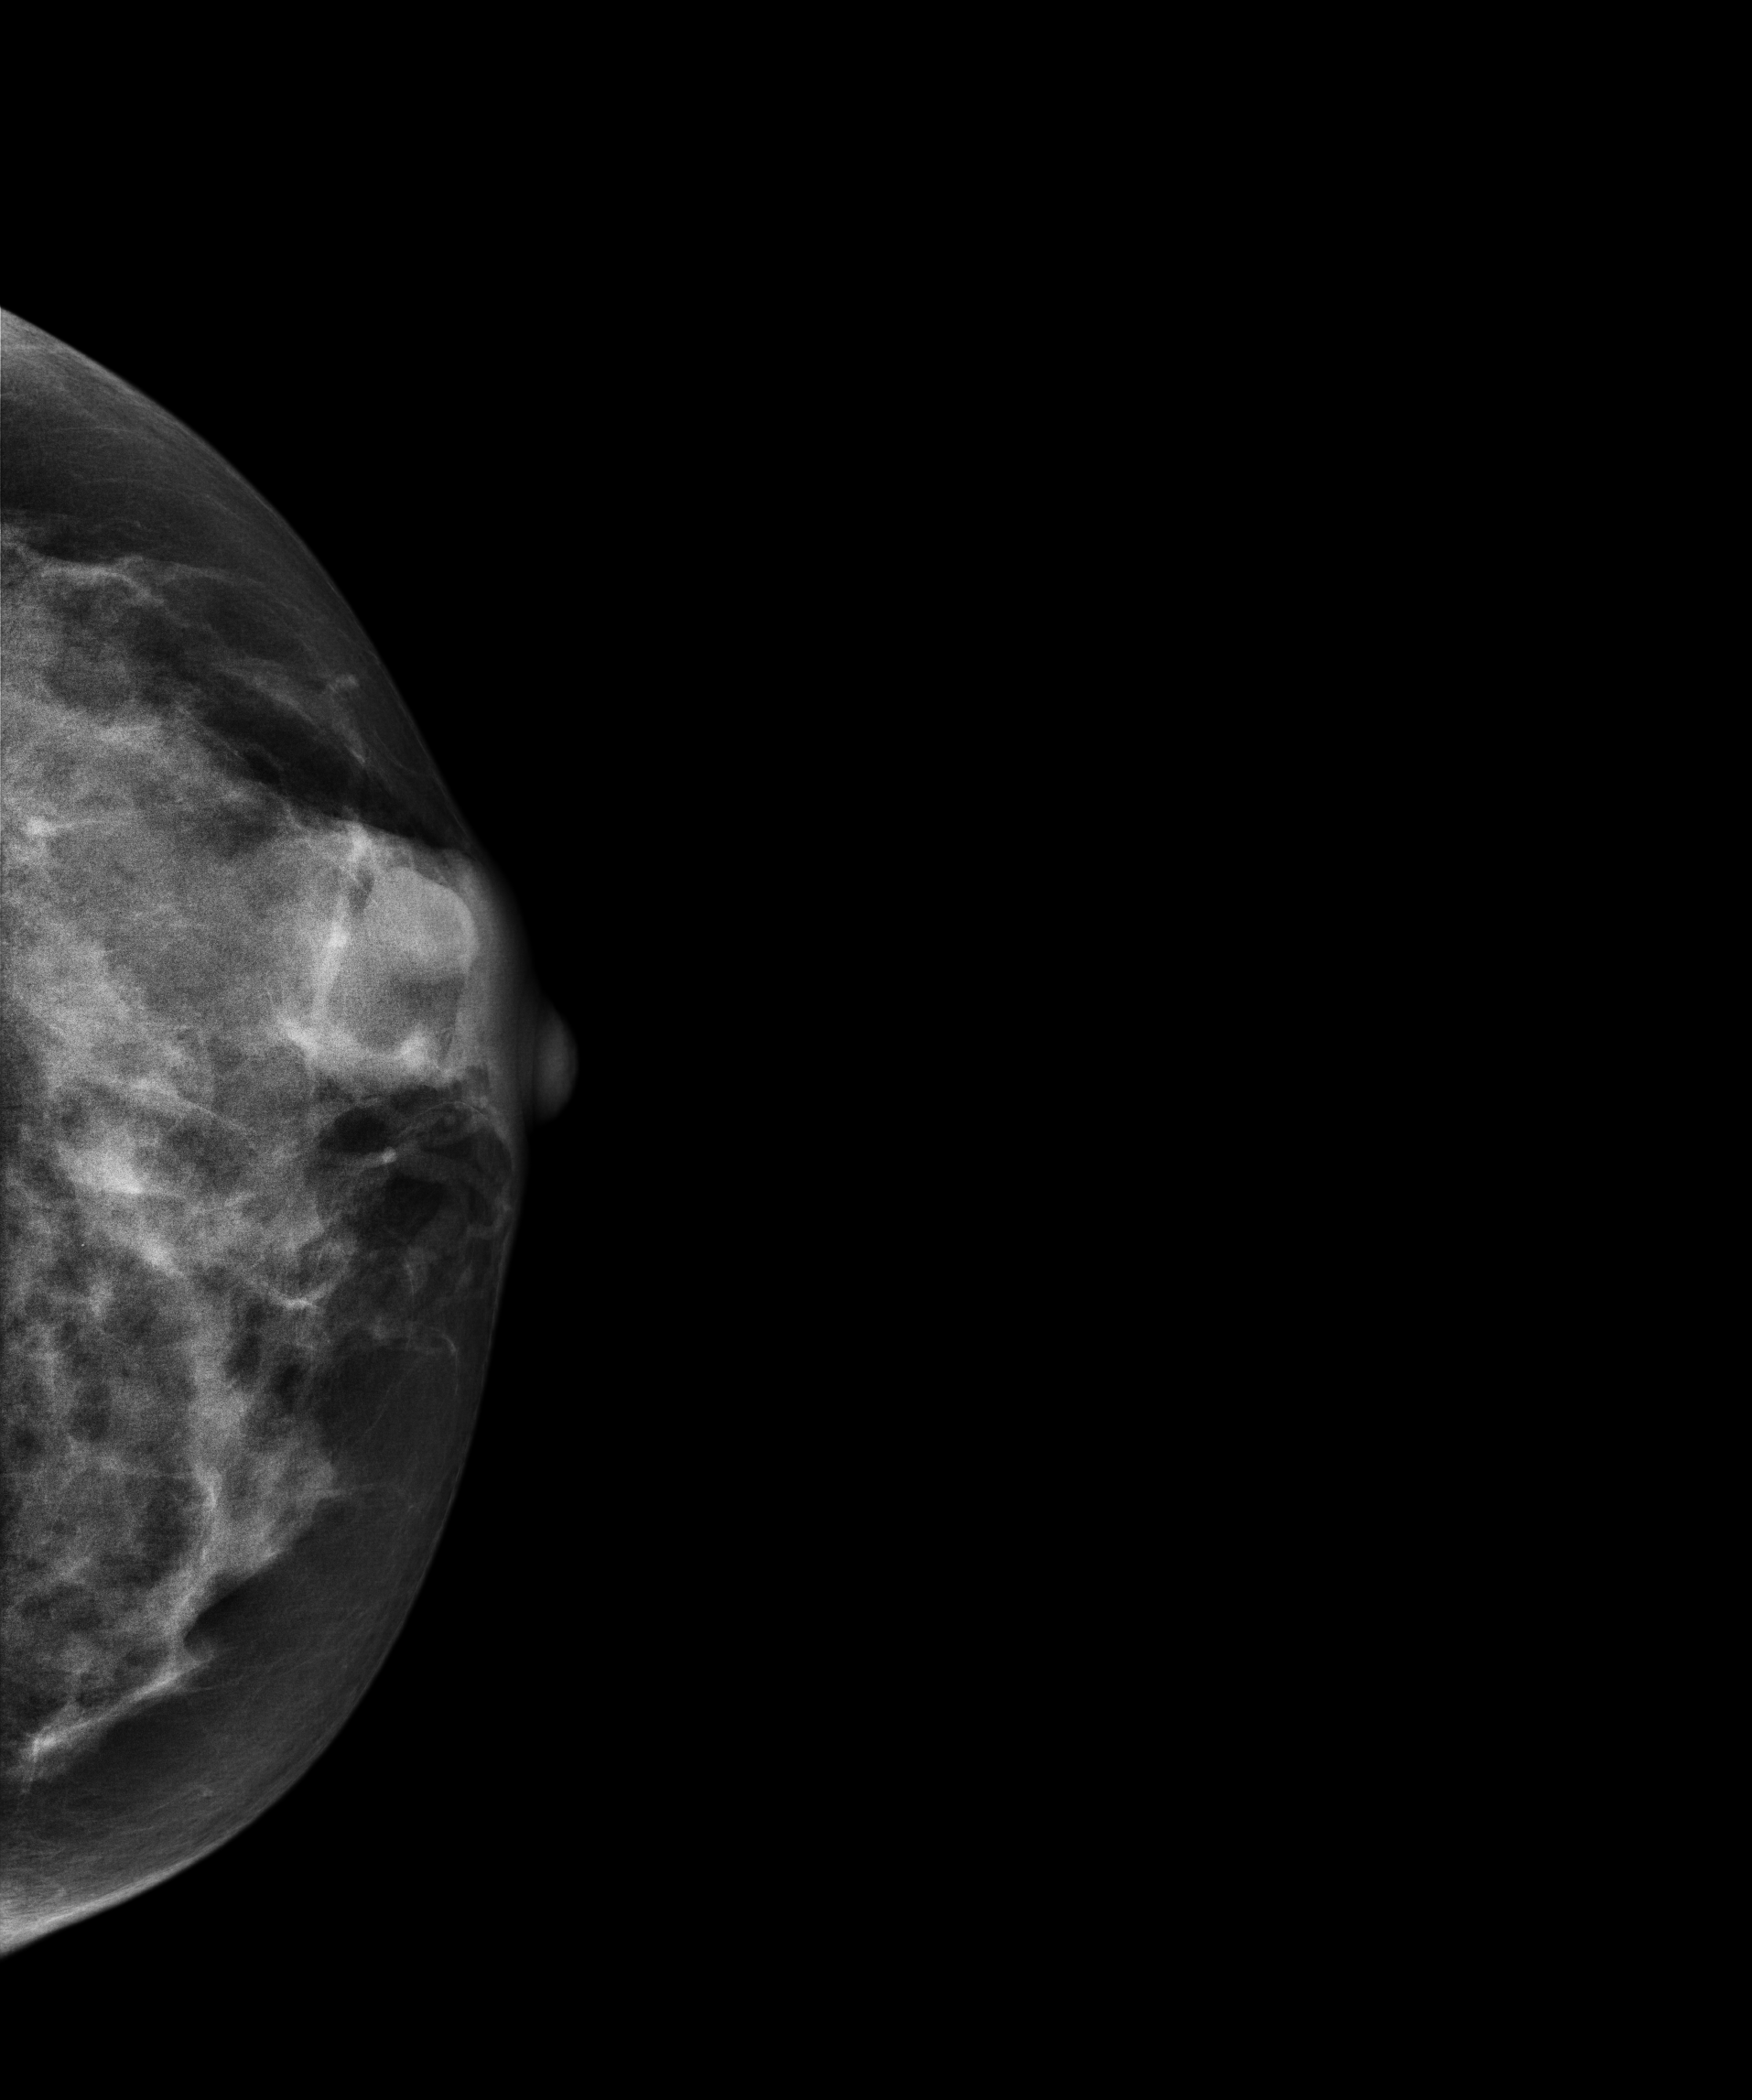
CC mammogram of the left breast. Patient age 35.
This breast has a mass, histologically confirmed benign.